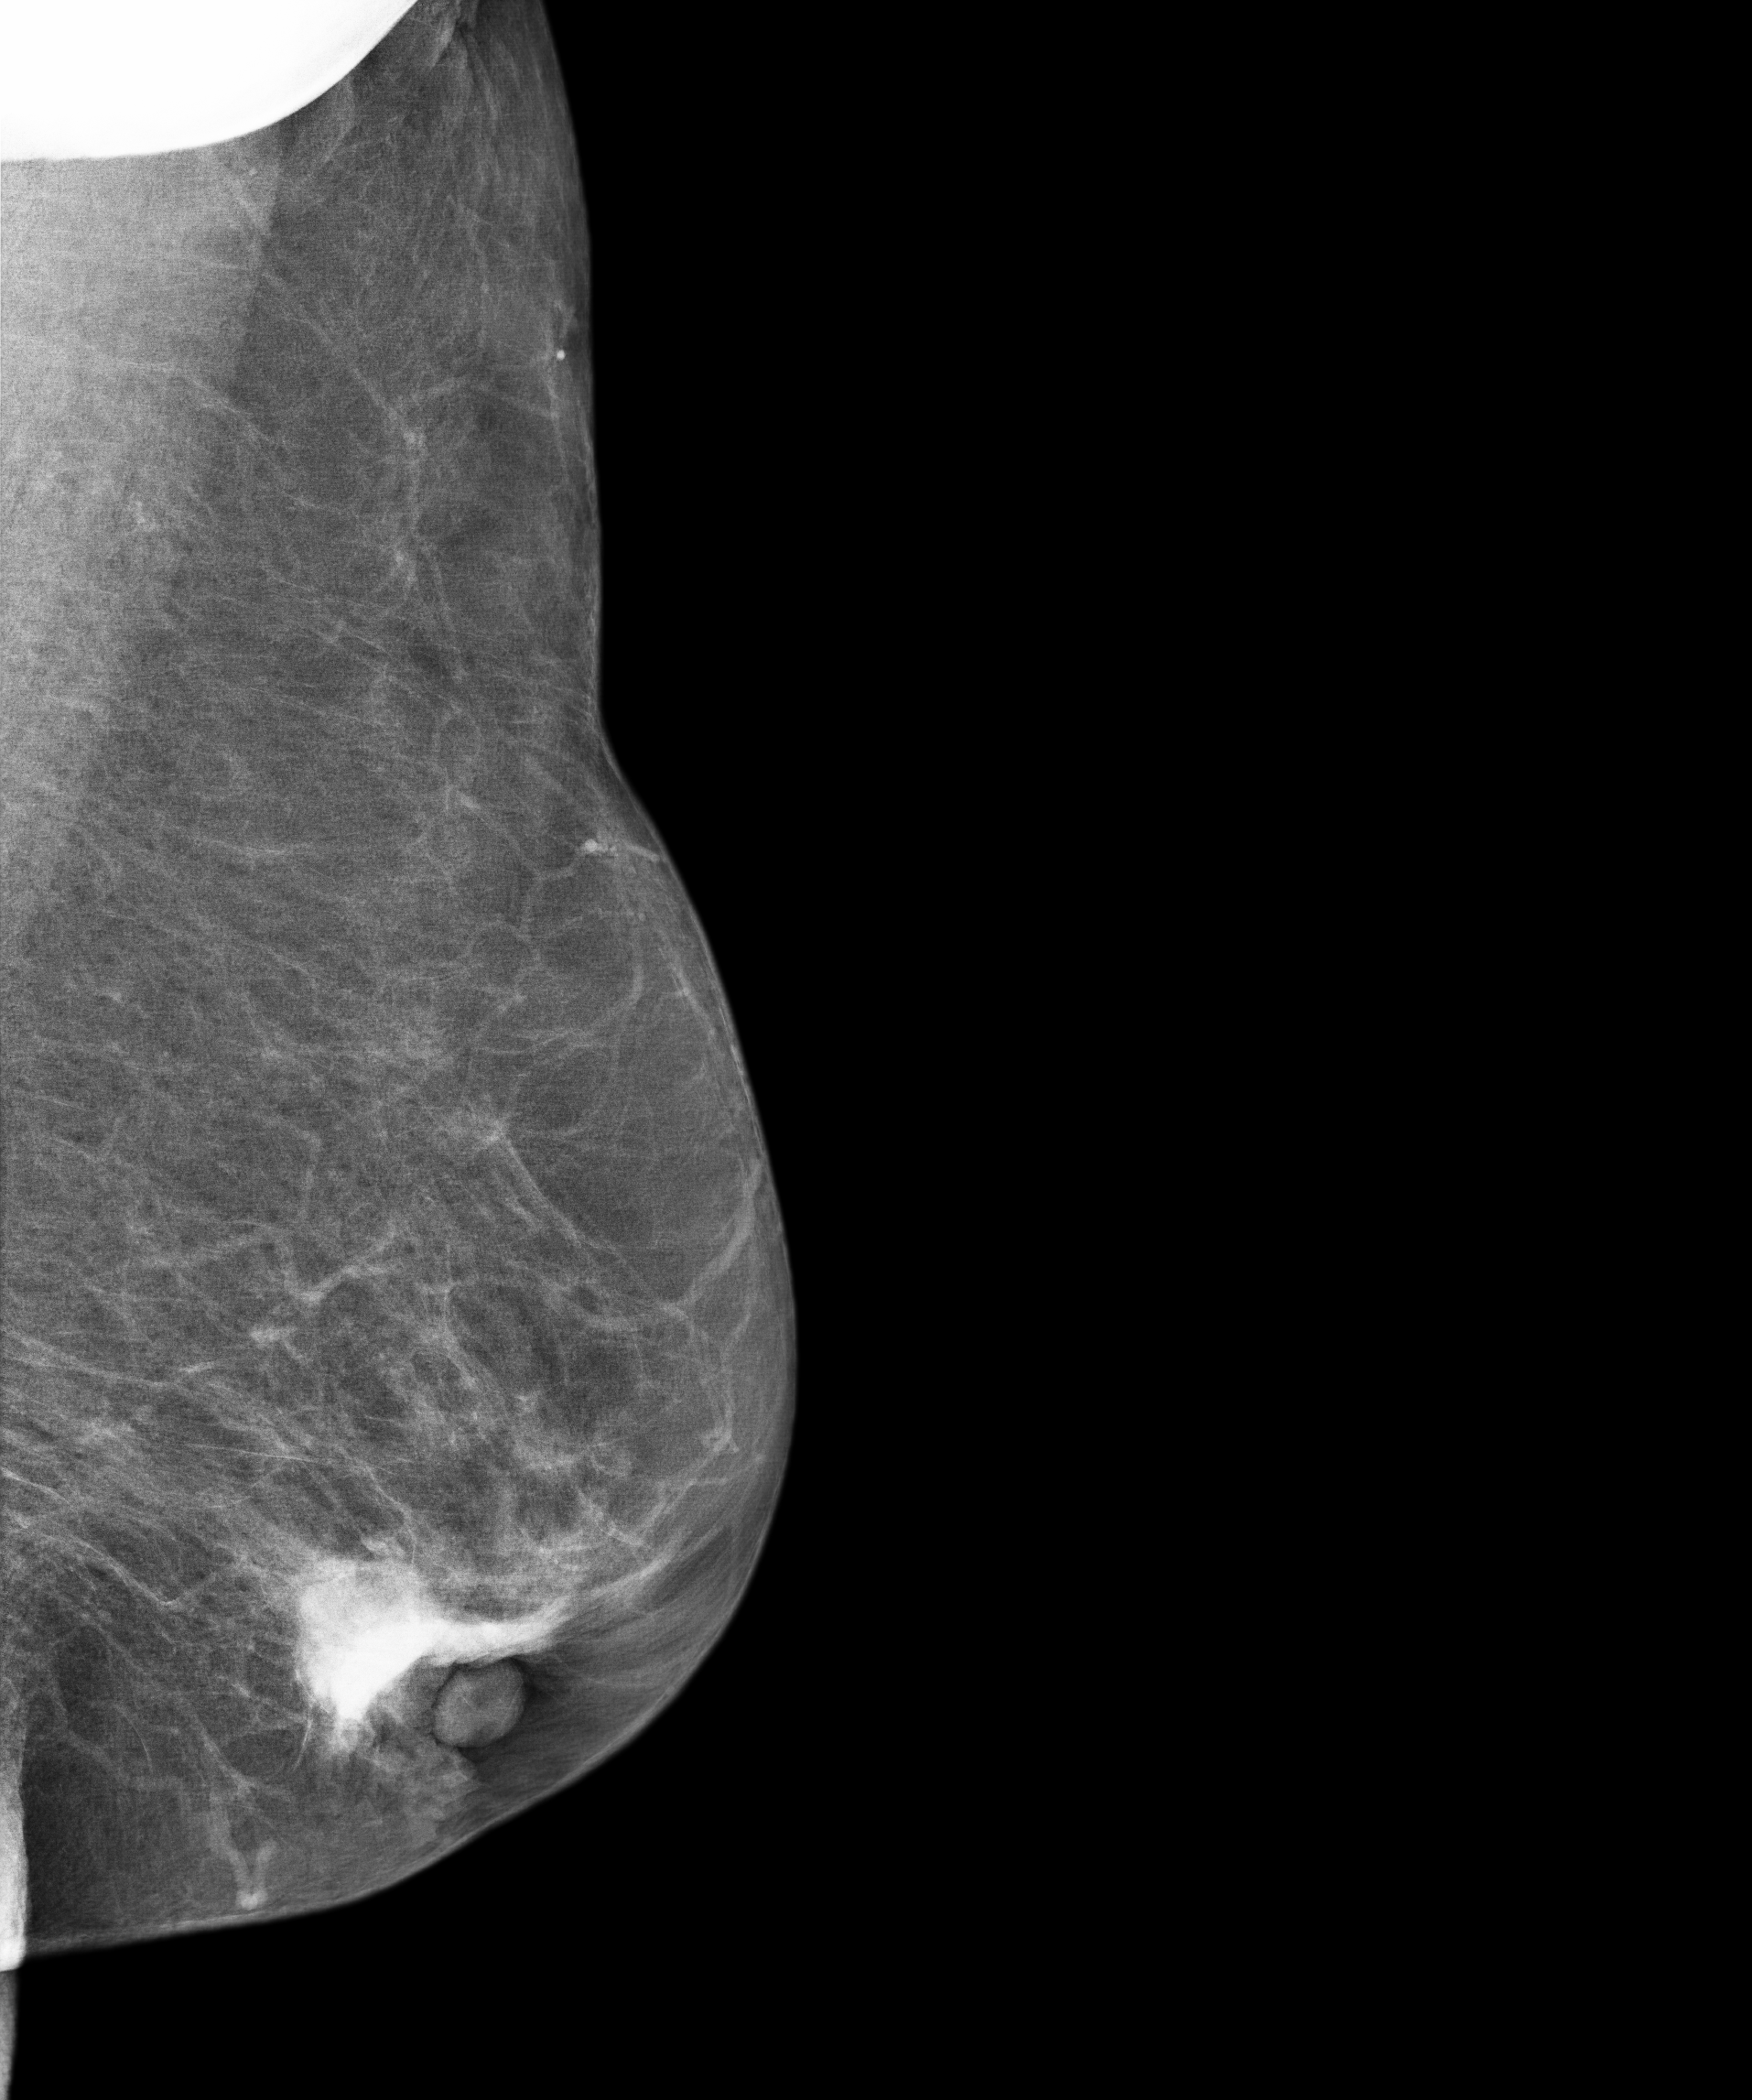
Left-breast mammogram, MLO. 73-year-old patient.
This breast has a mass, biopsy-confirmed malignant. Molecular subtype: luminal B.